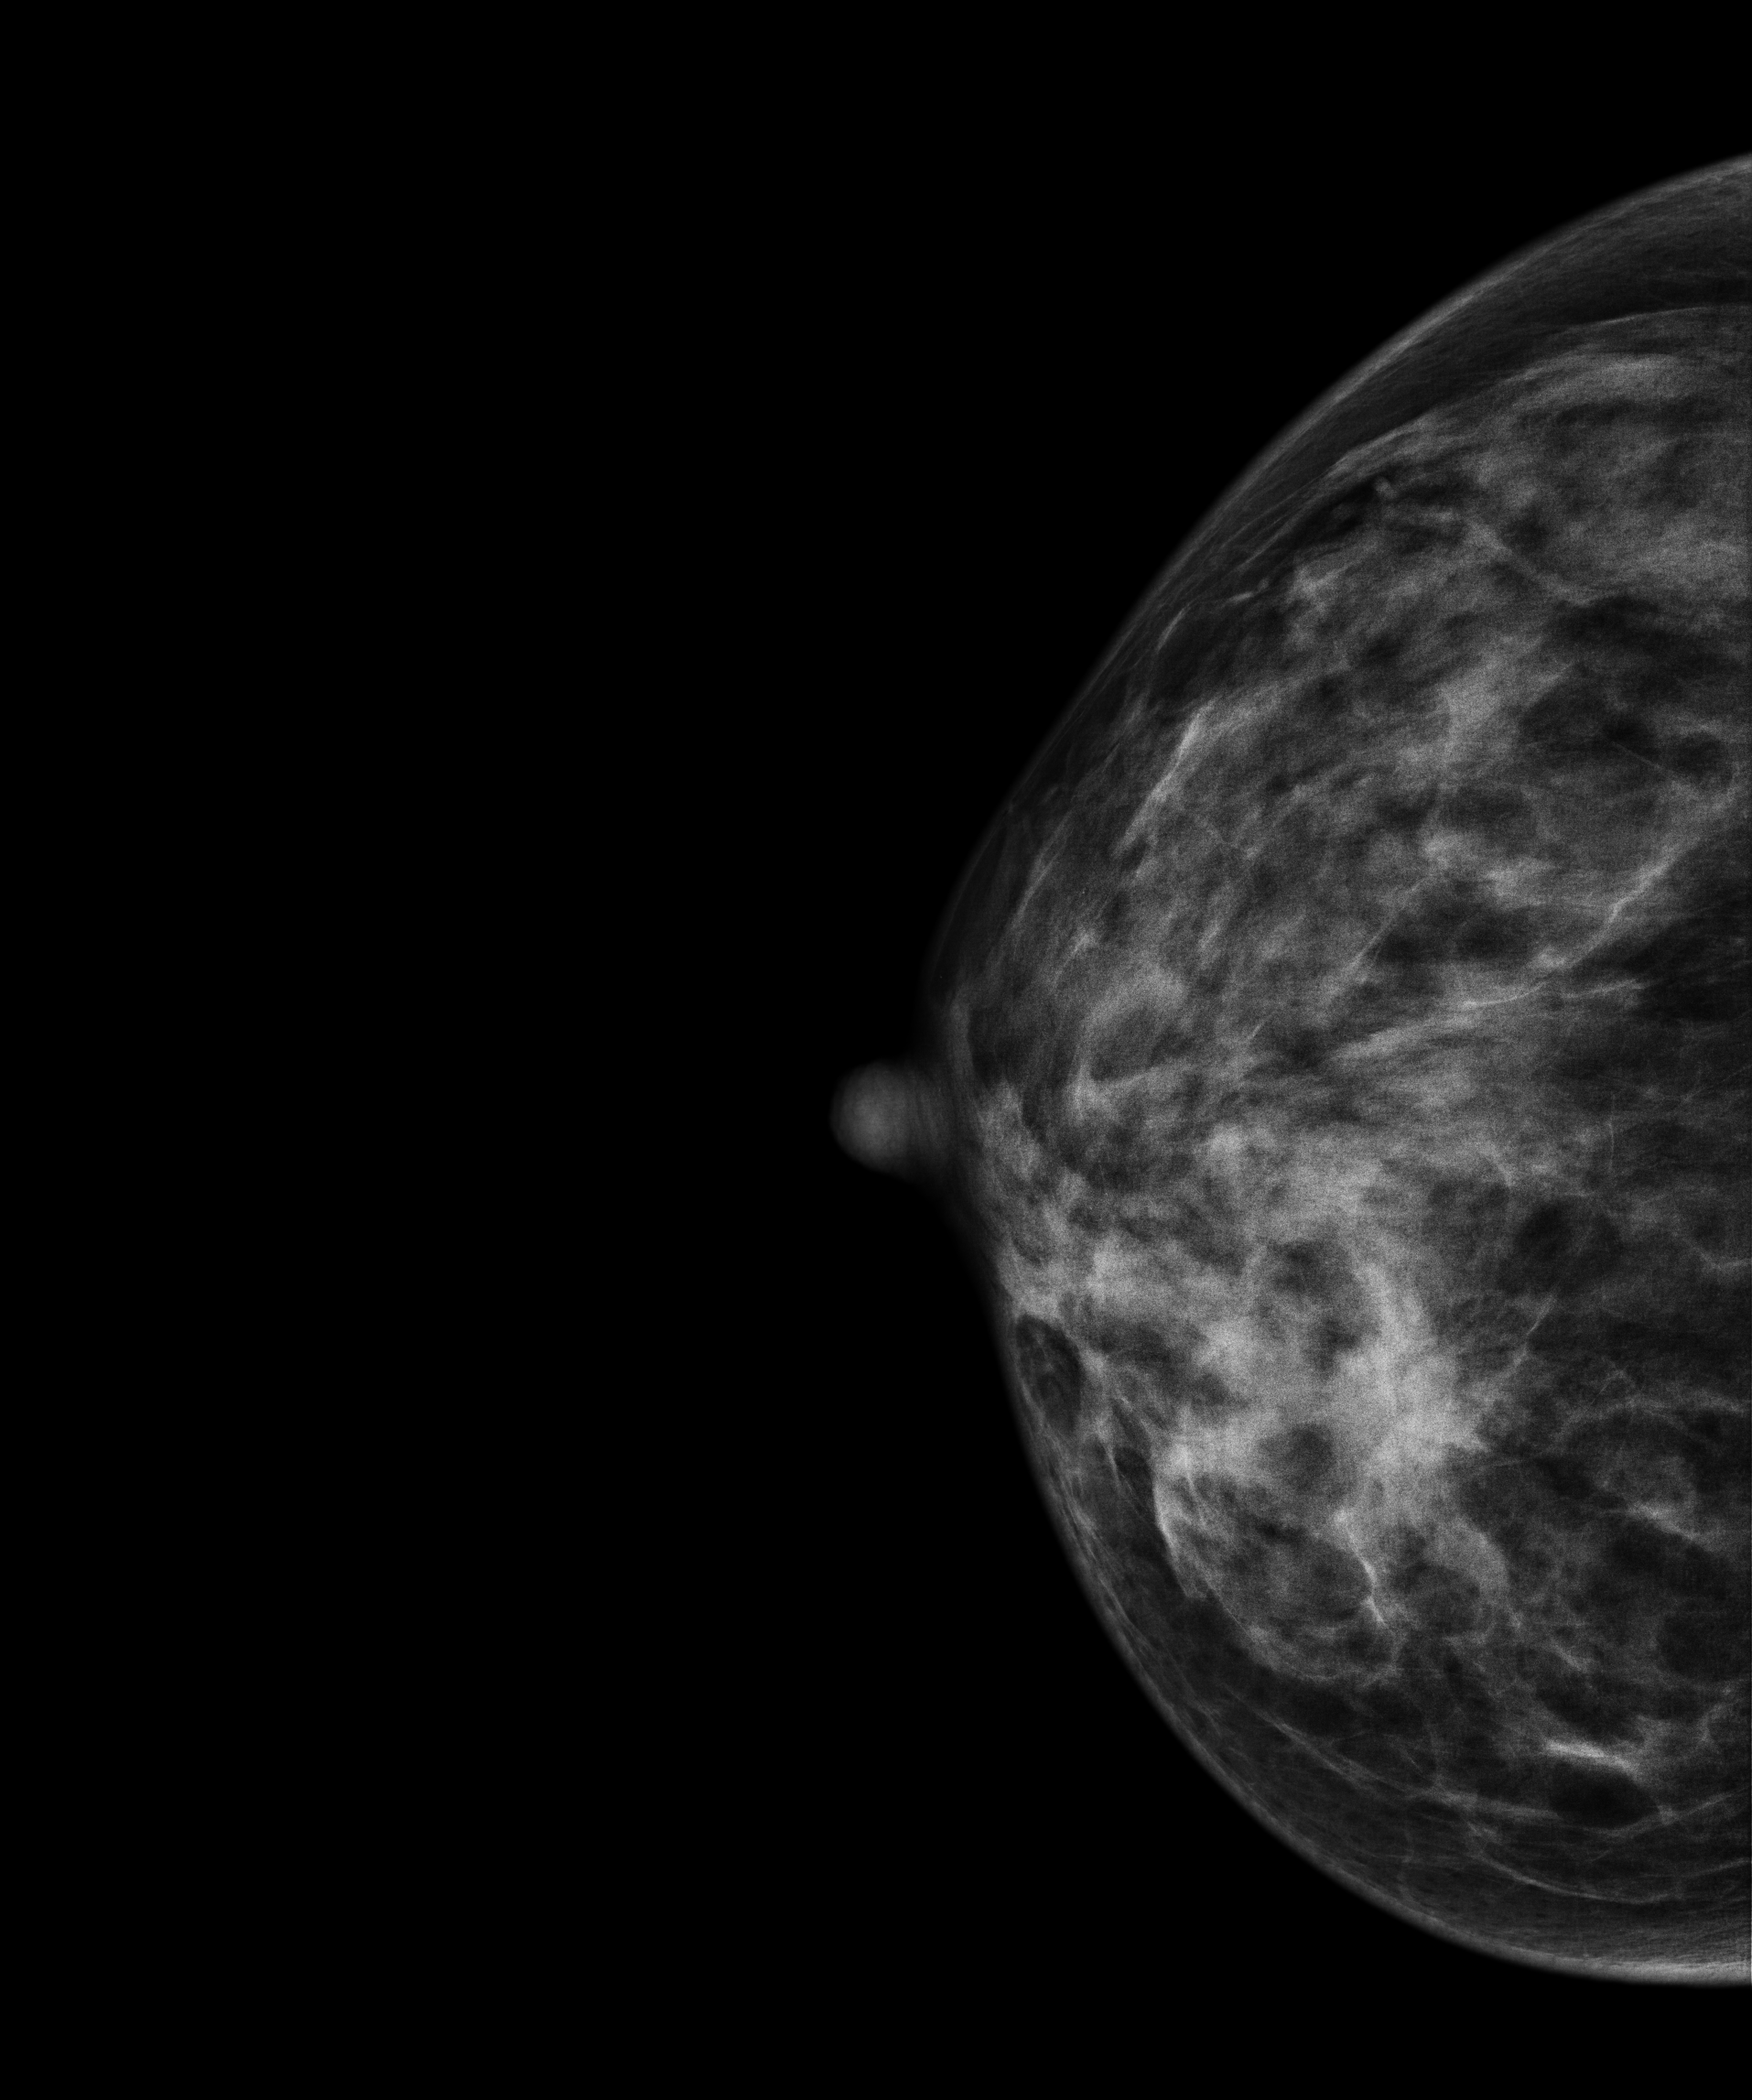
Right-breast mammogram, cranio-caudal. 34-year-old patient.
This breast has a mass, pathology-confirmed malignant.